Mammogram, right breast, MLO view. Patient age 42.
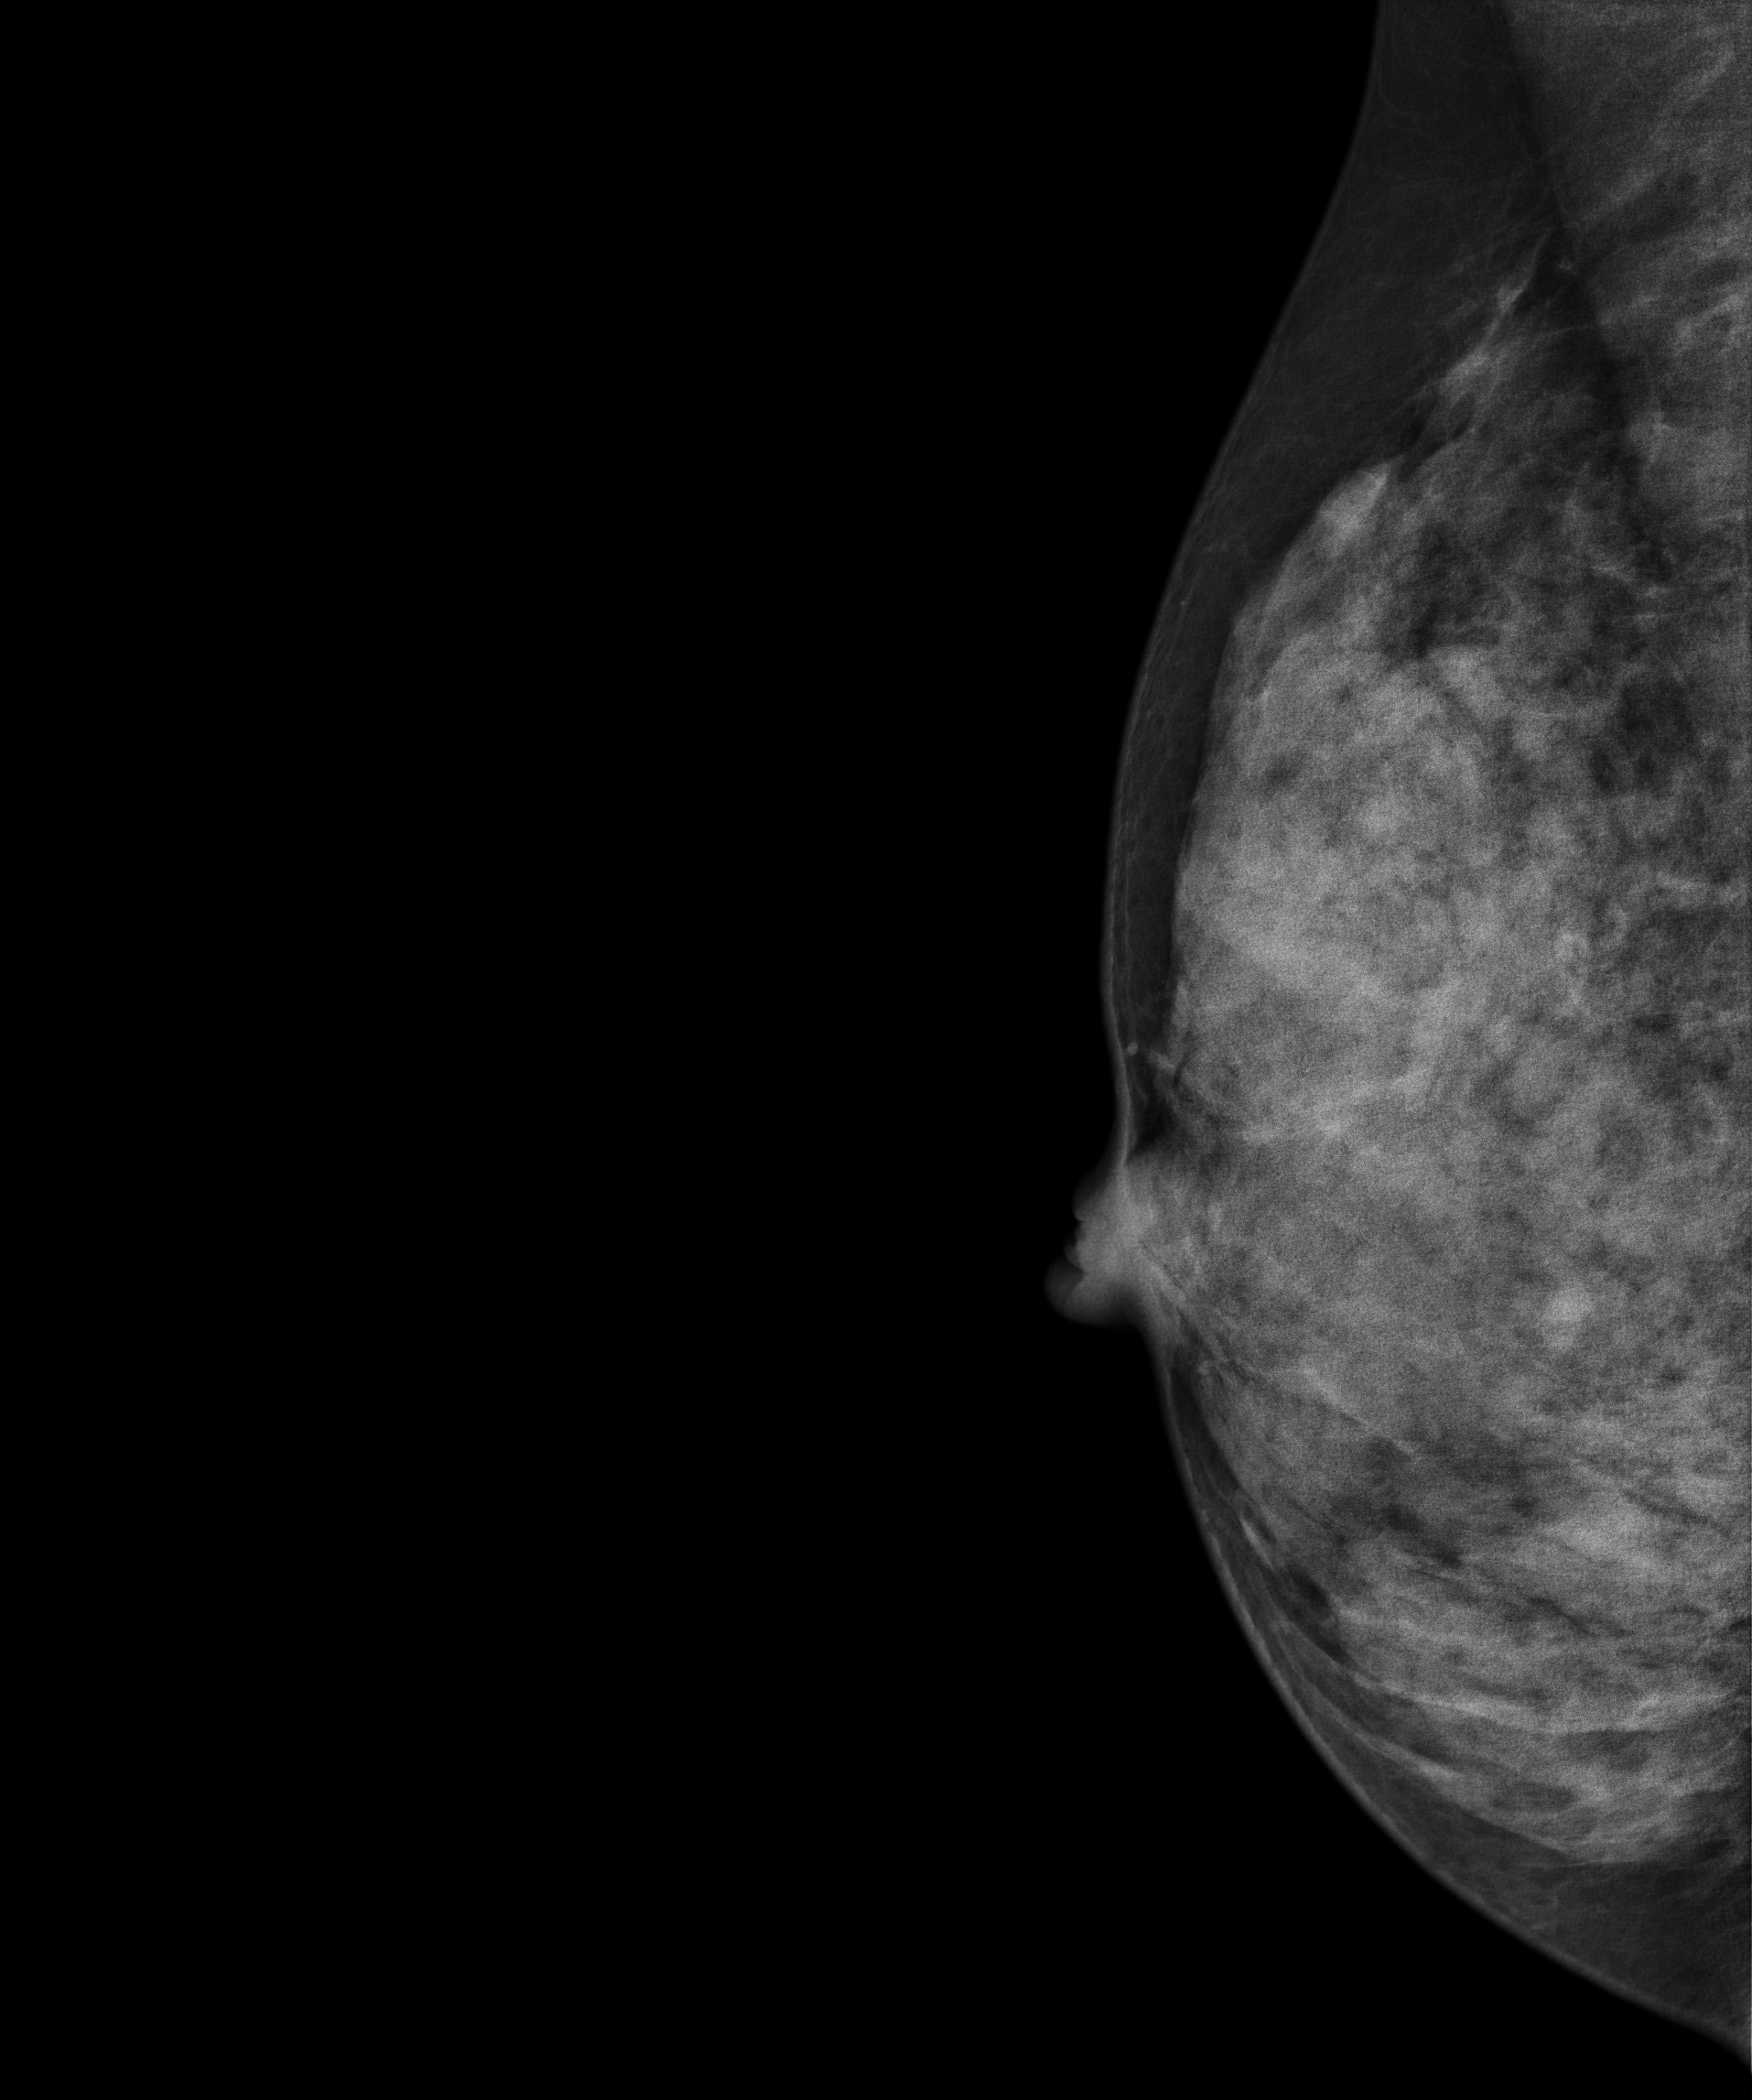
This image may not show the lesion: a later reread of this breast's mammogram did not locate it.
This breast has a mass, histologically confirmed malignant.